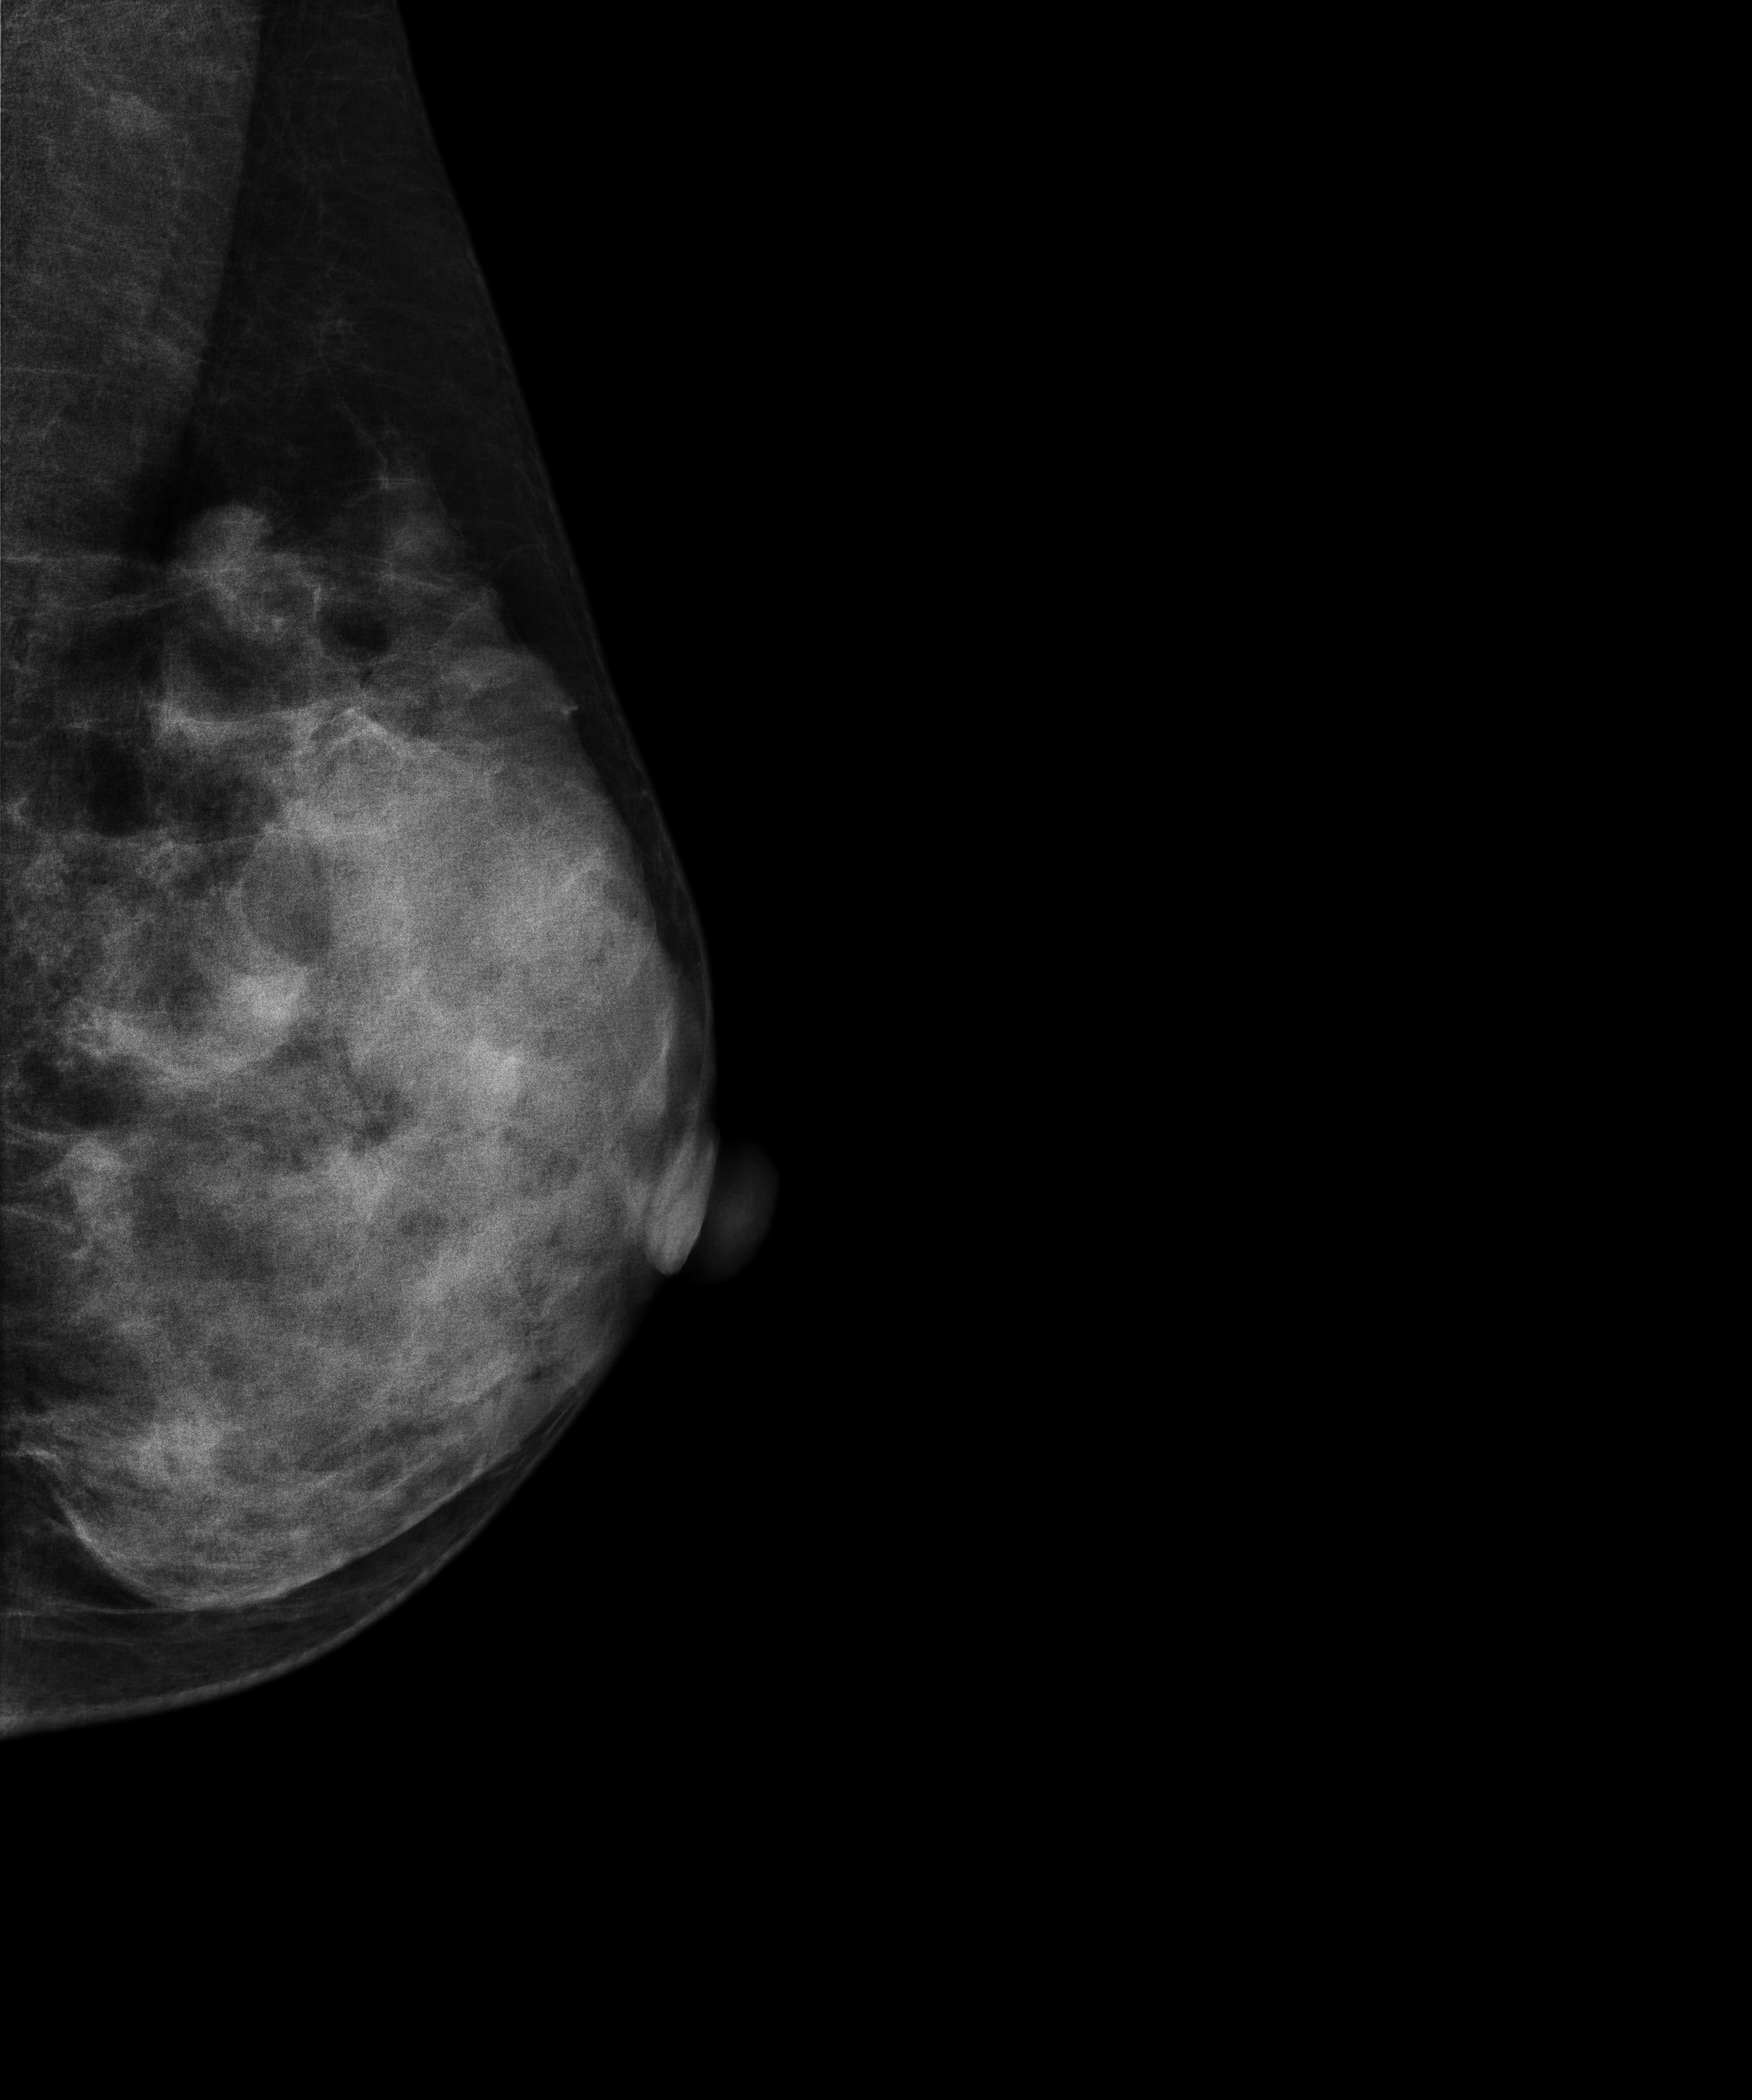
Mammogram, left breast, MLO view. 38 y/o patient.
This breast has a mass, pathology-confirmed malignant.